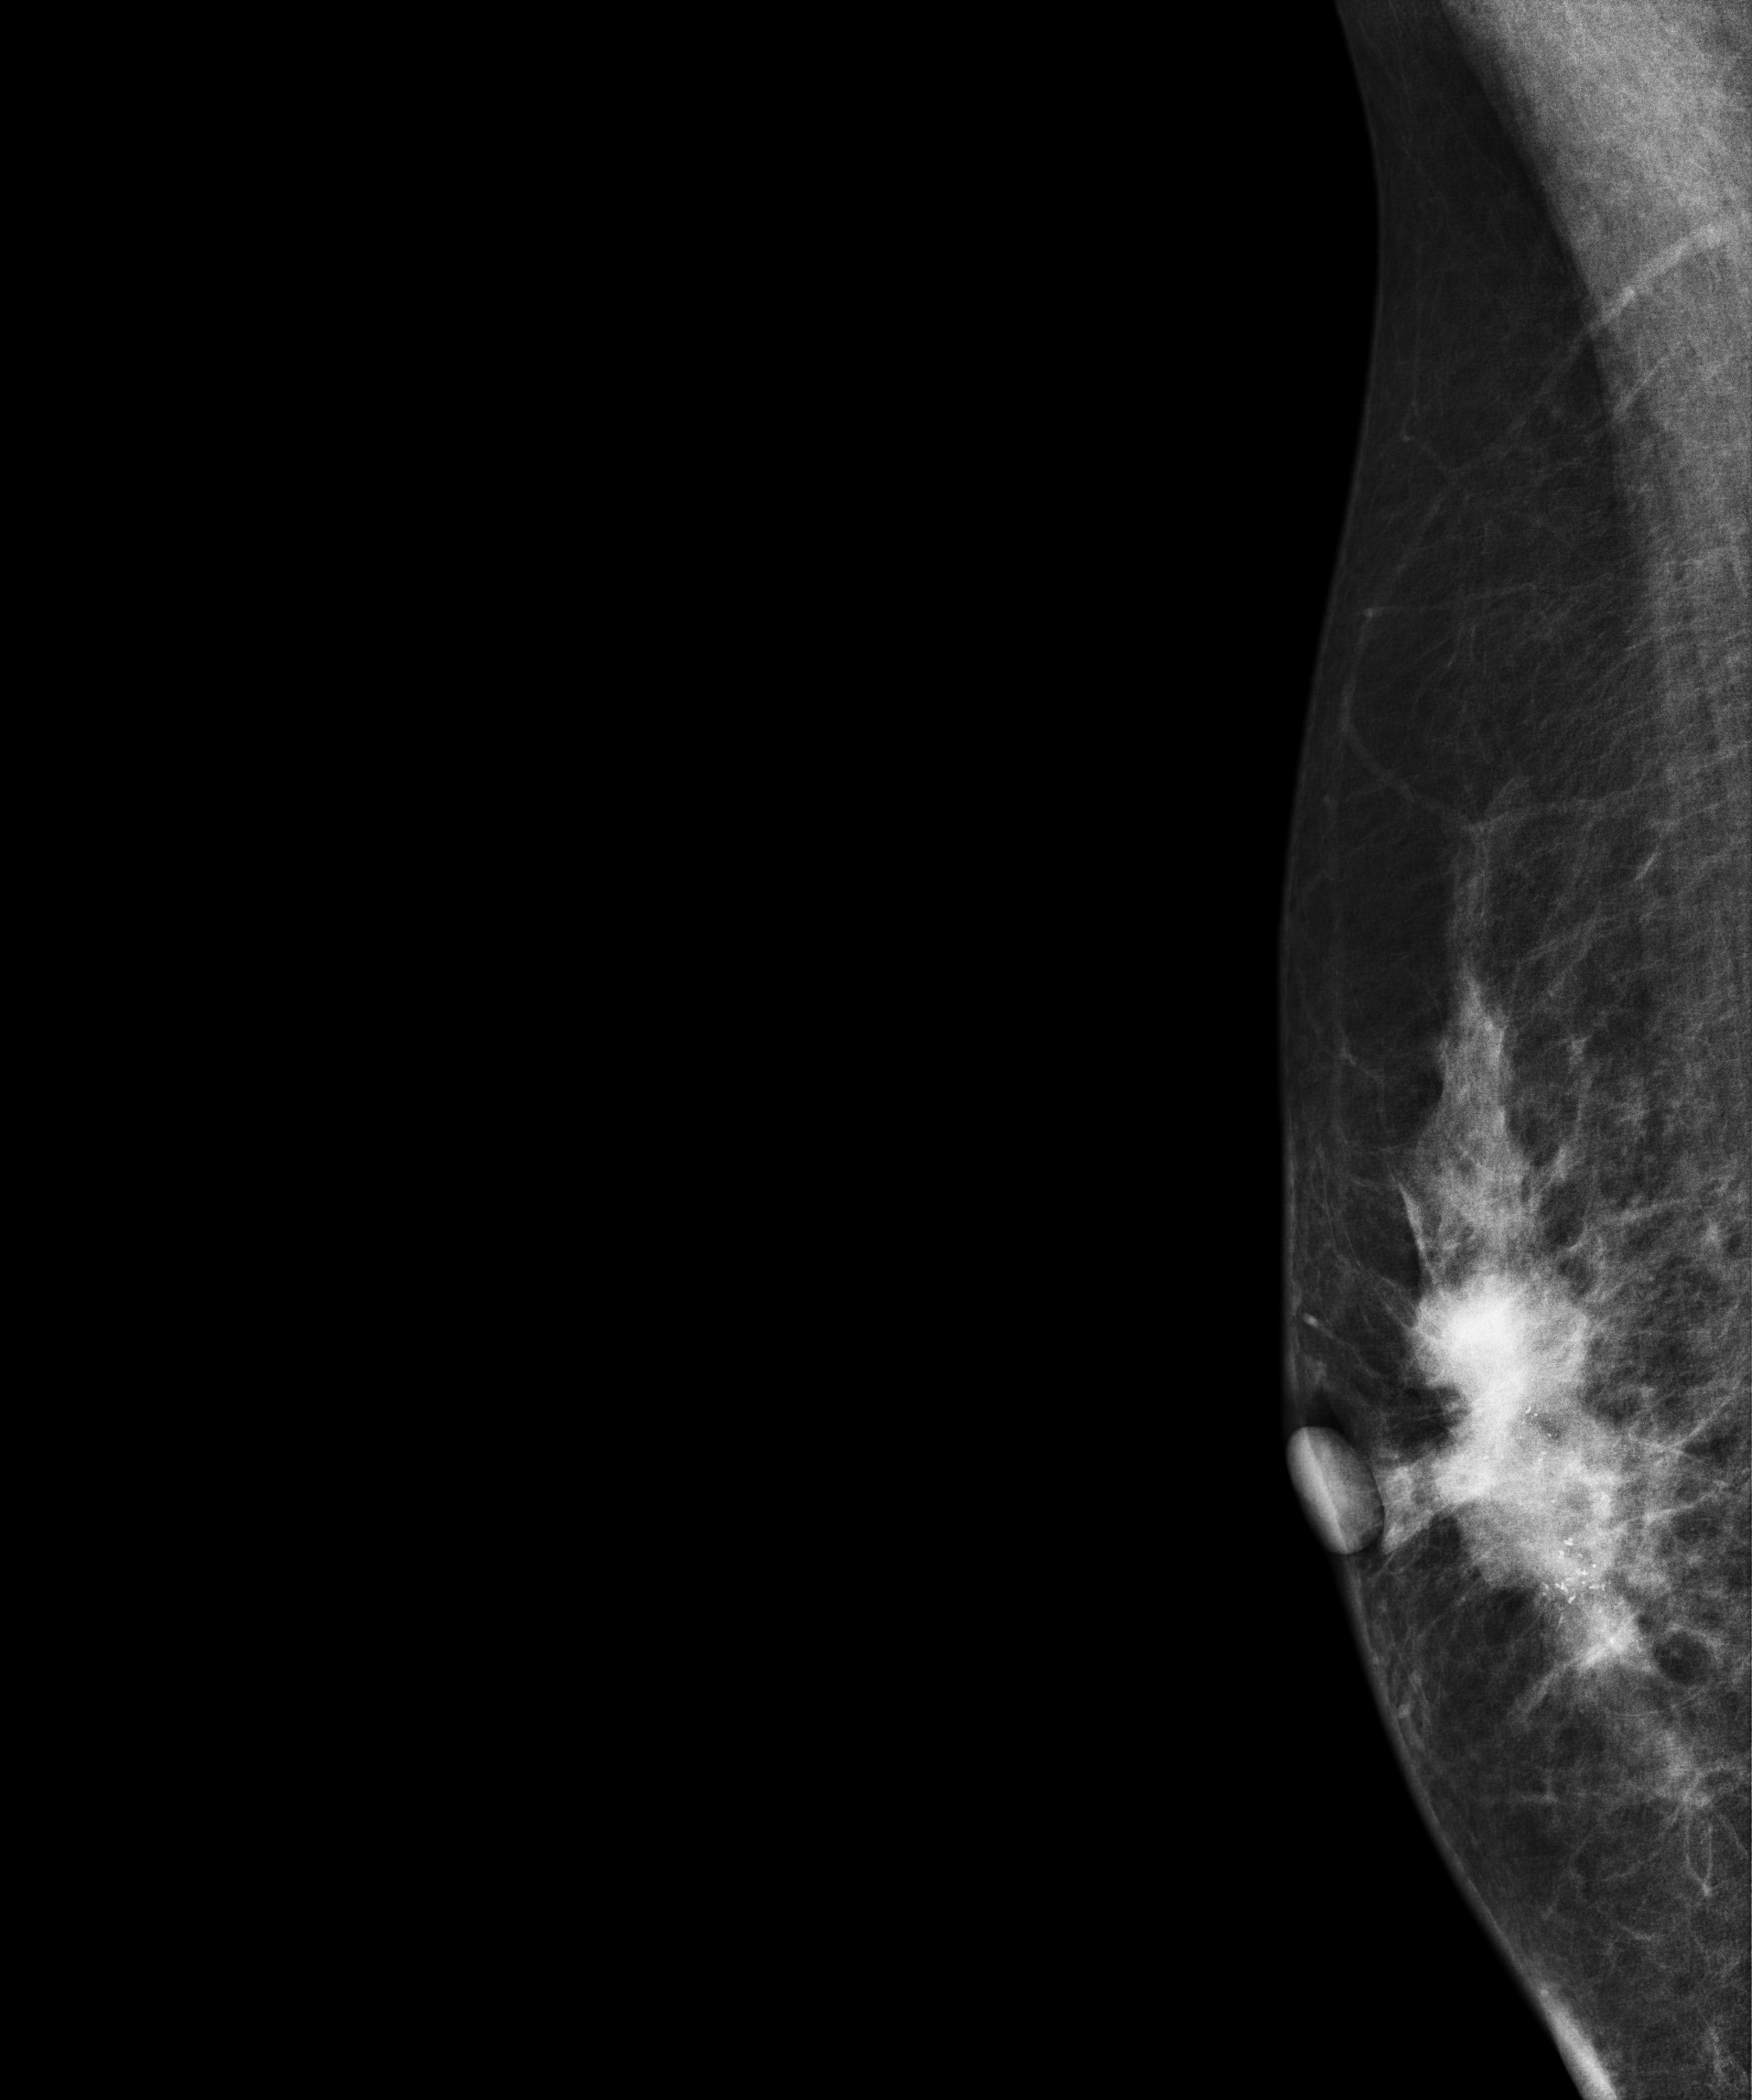
MLO mammogram of the right breast. 53-year-old patient.
This breast has a mass and calcifications, biopsy-proven malignant. Molecular subtype: triple-negative.